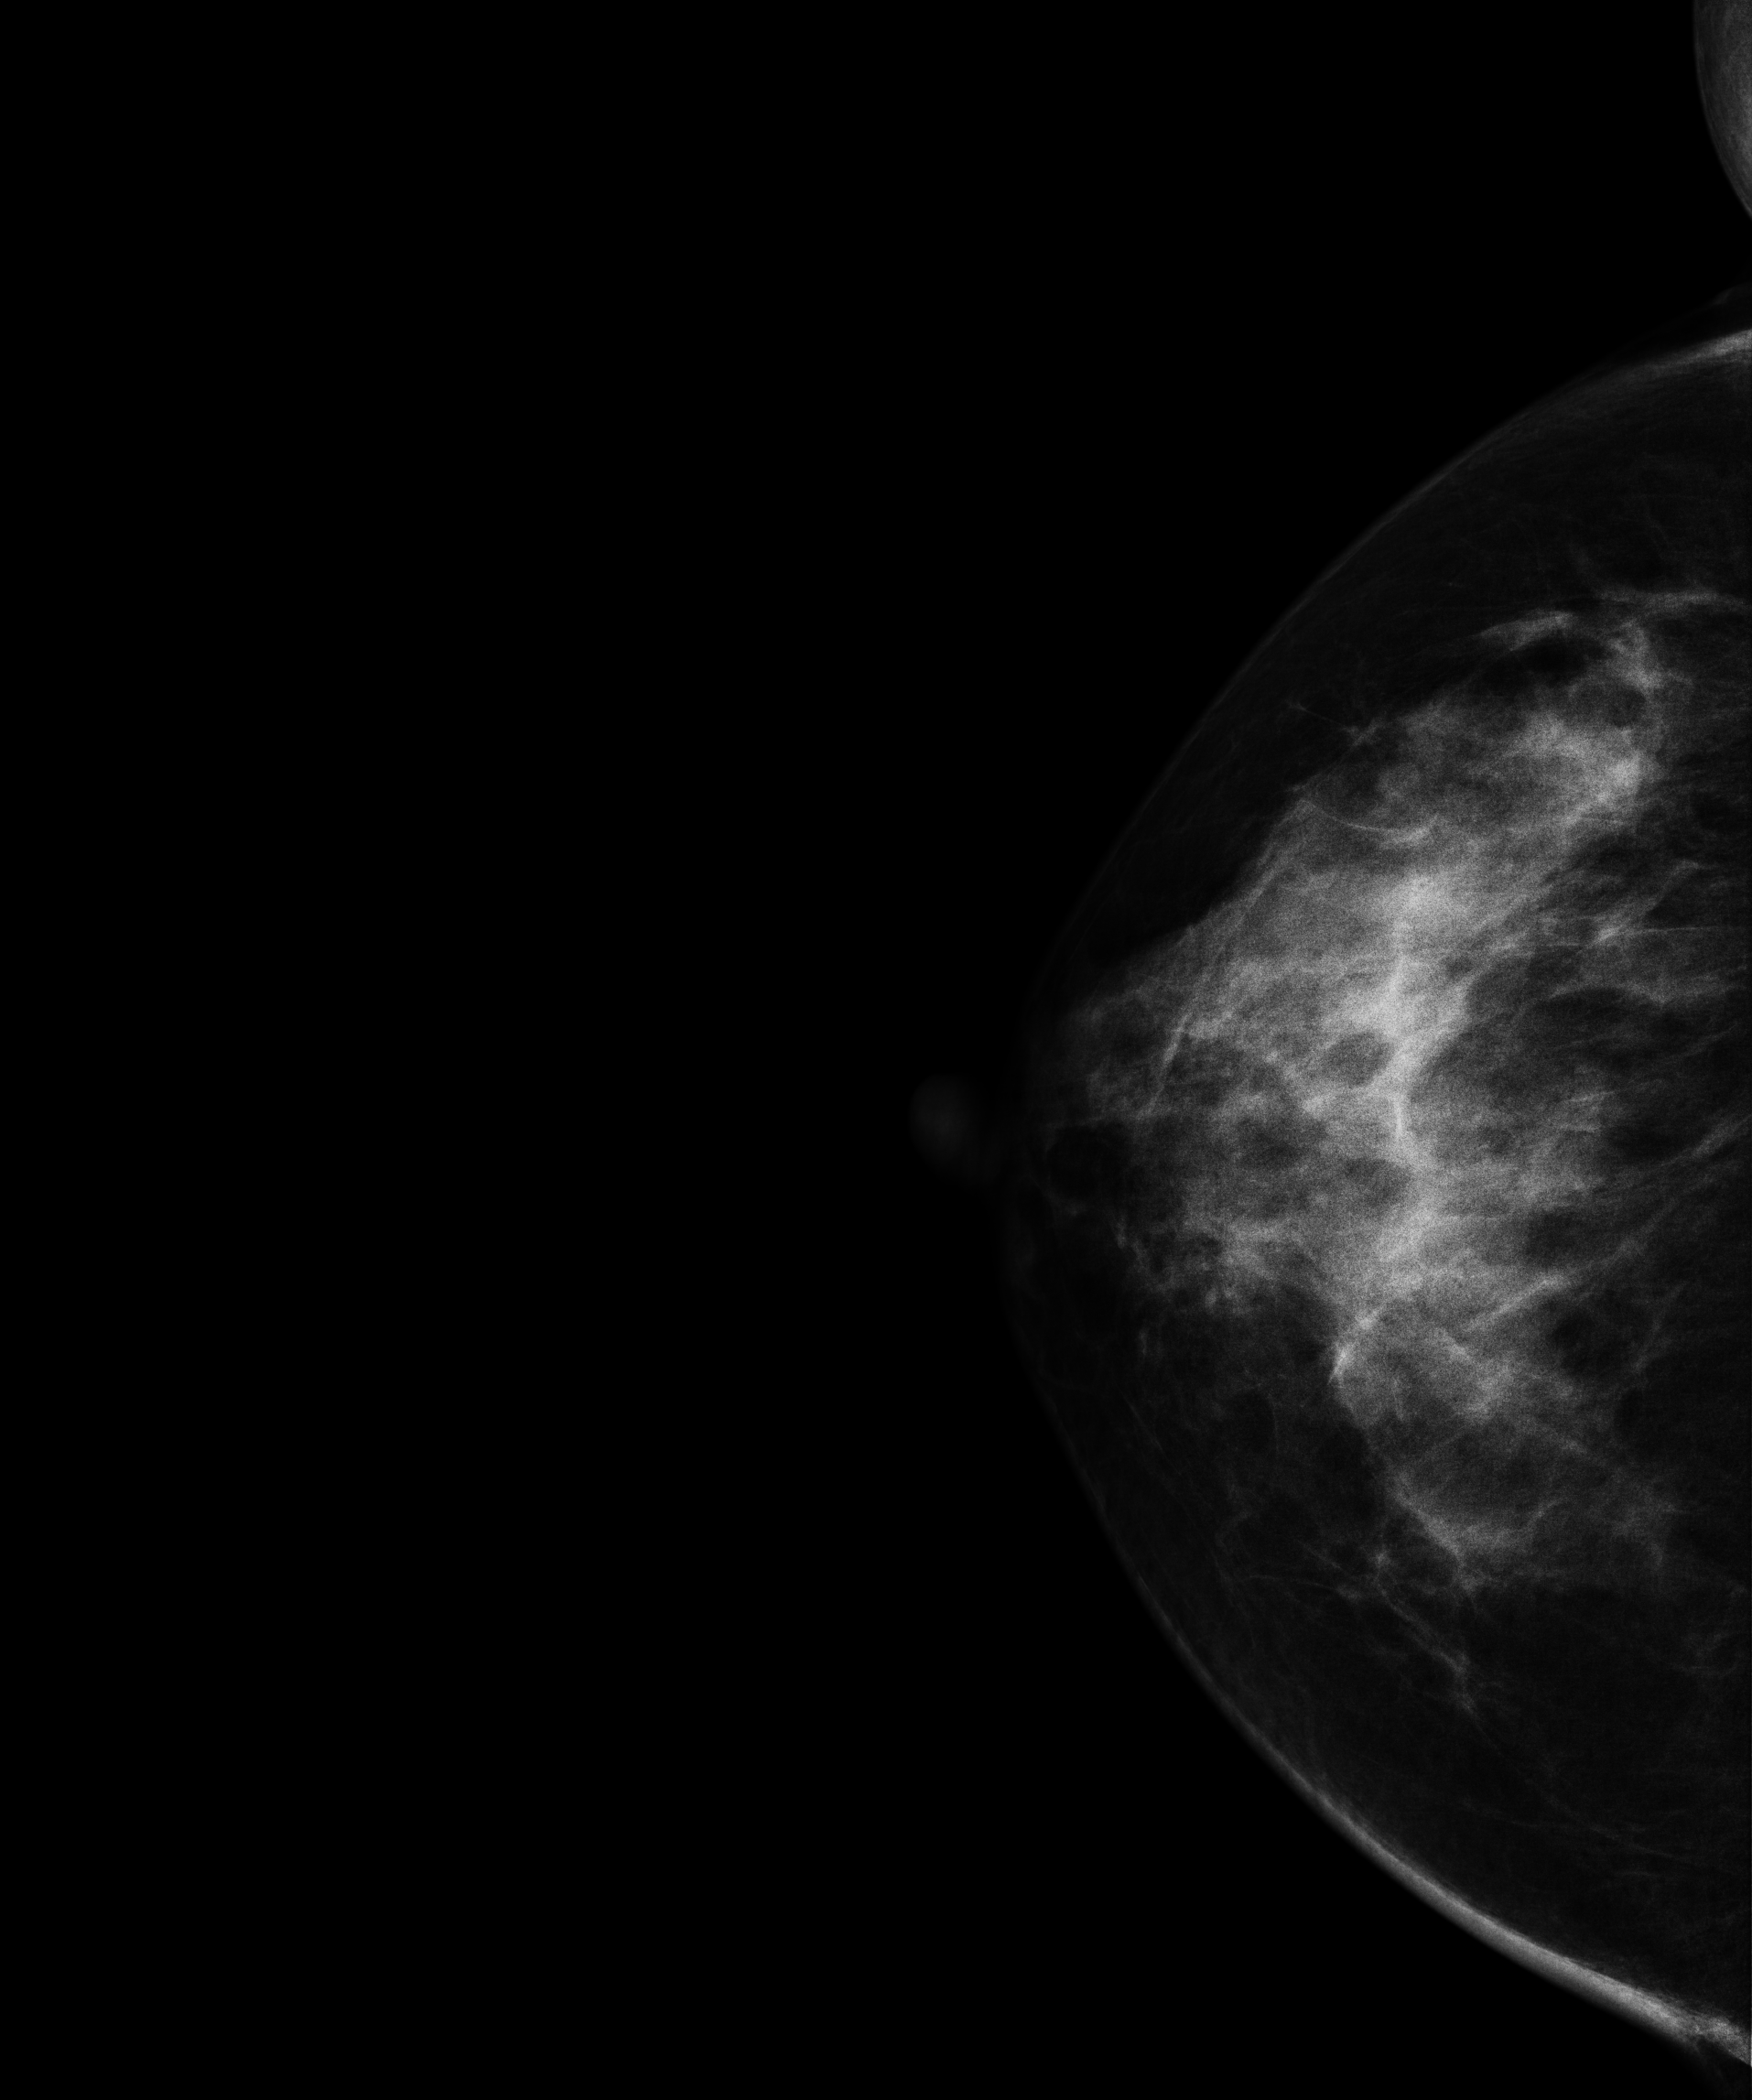
Mammogram, right breast, CC view. 51-year-old patient.
Contralateral breast — no documented abnormality on this side.